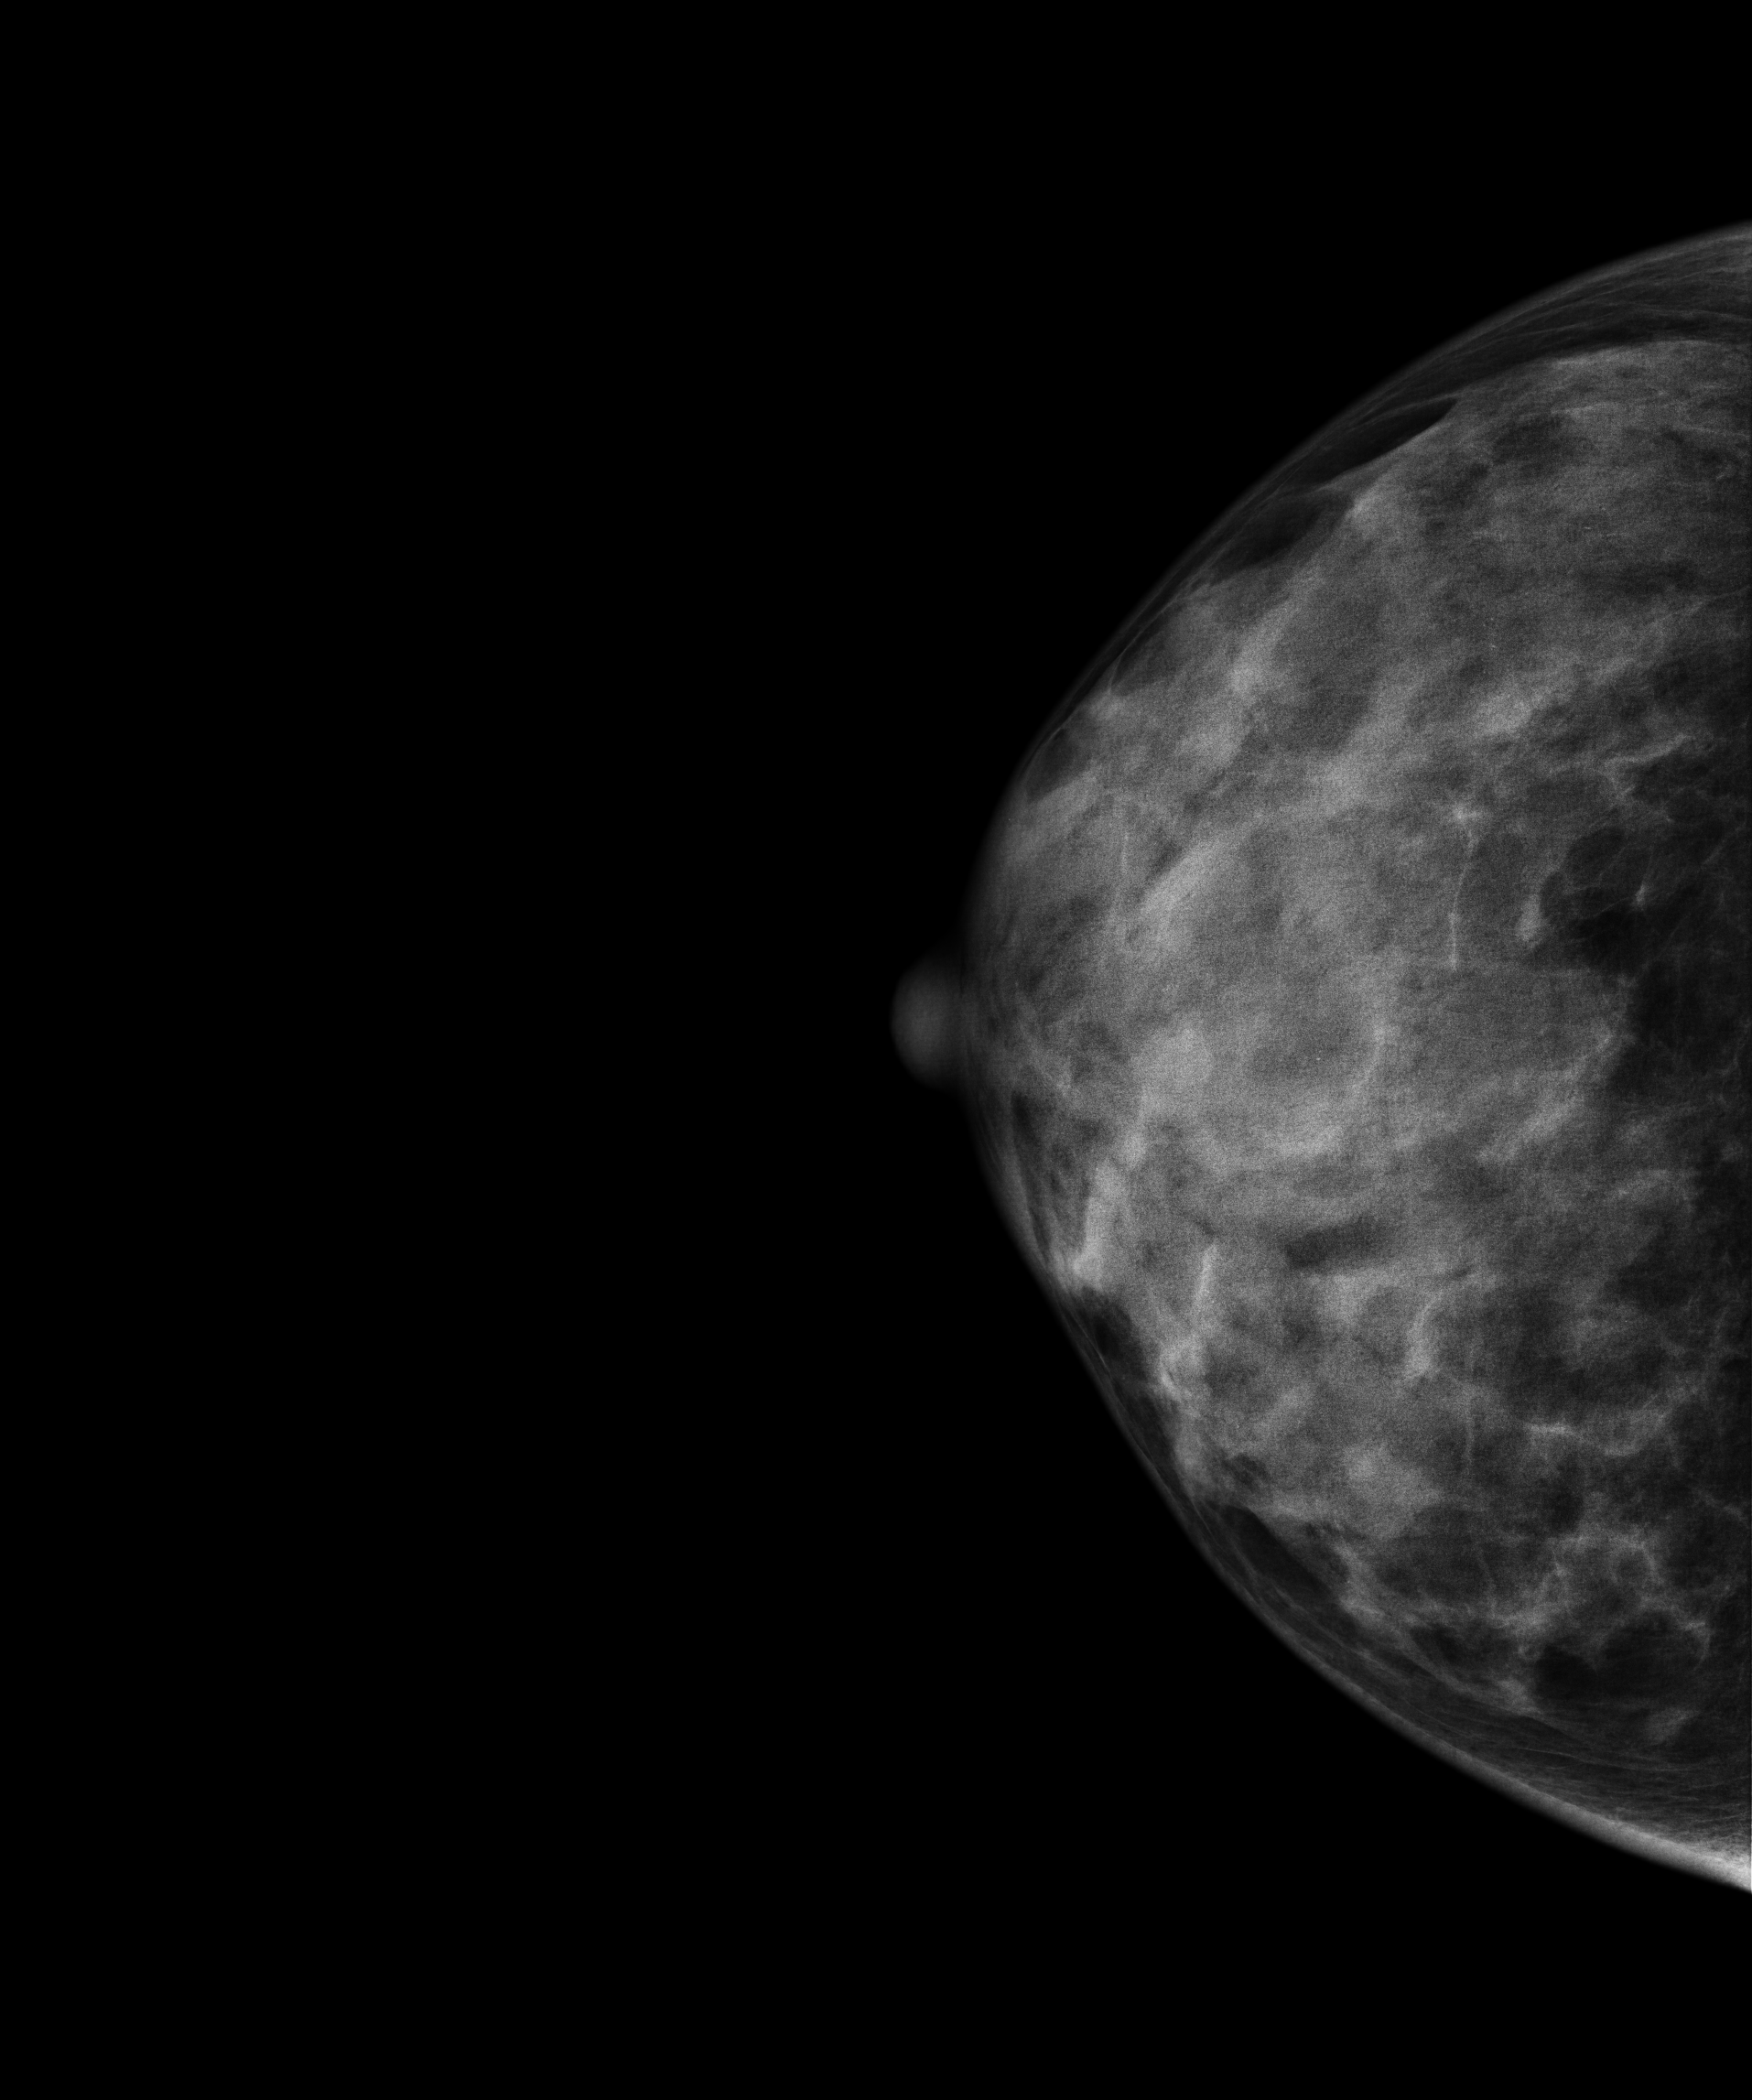
Mammogram, right breast, cranio-caudal view. Patient age 44.
This breast has a mass and calcifications, biopsy-proven benign.